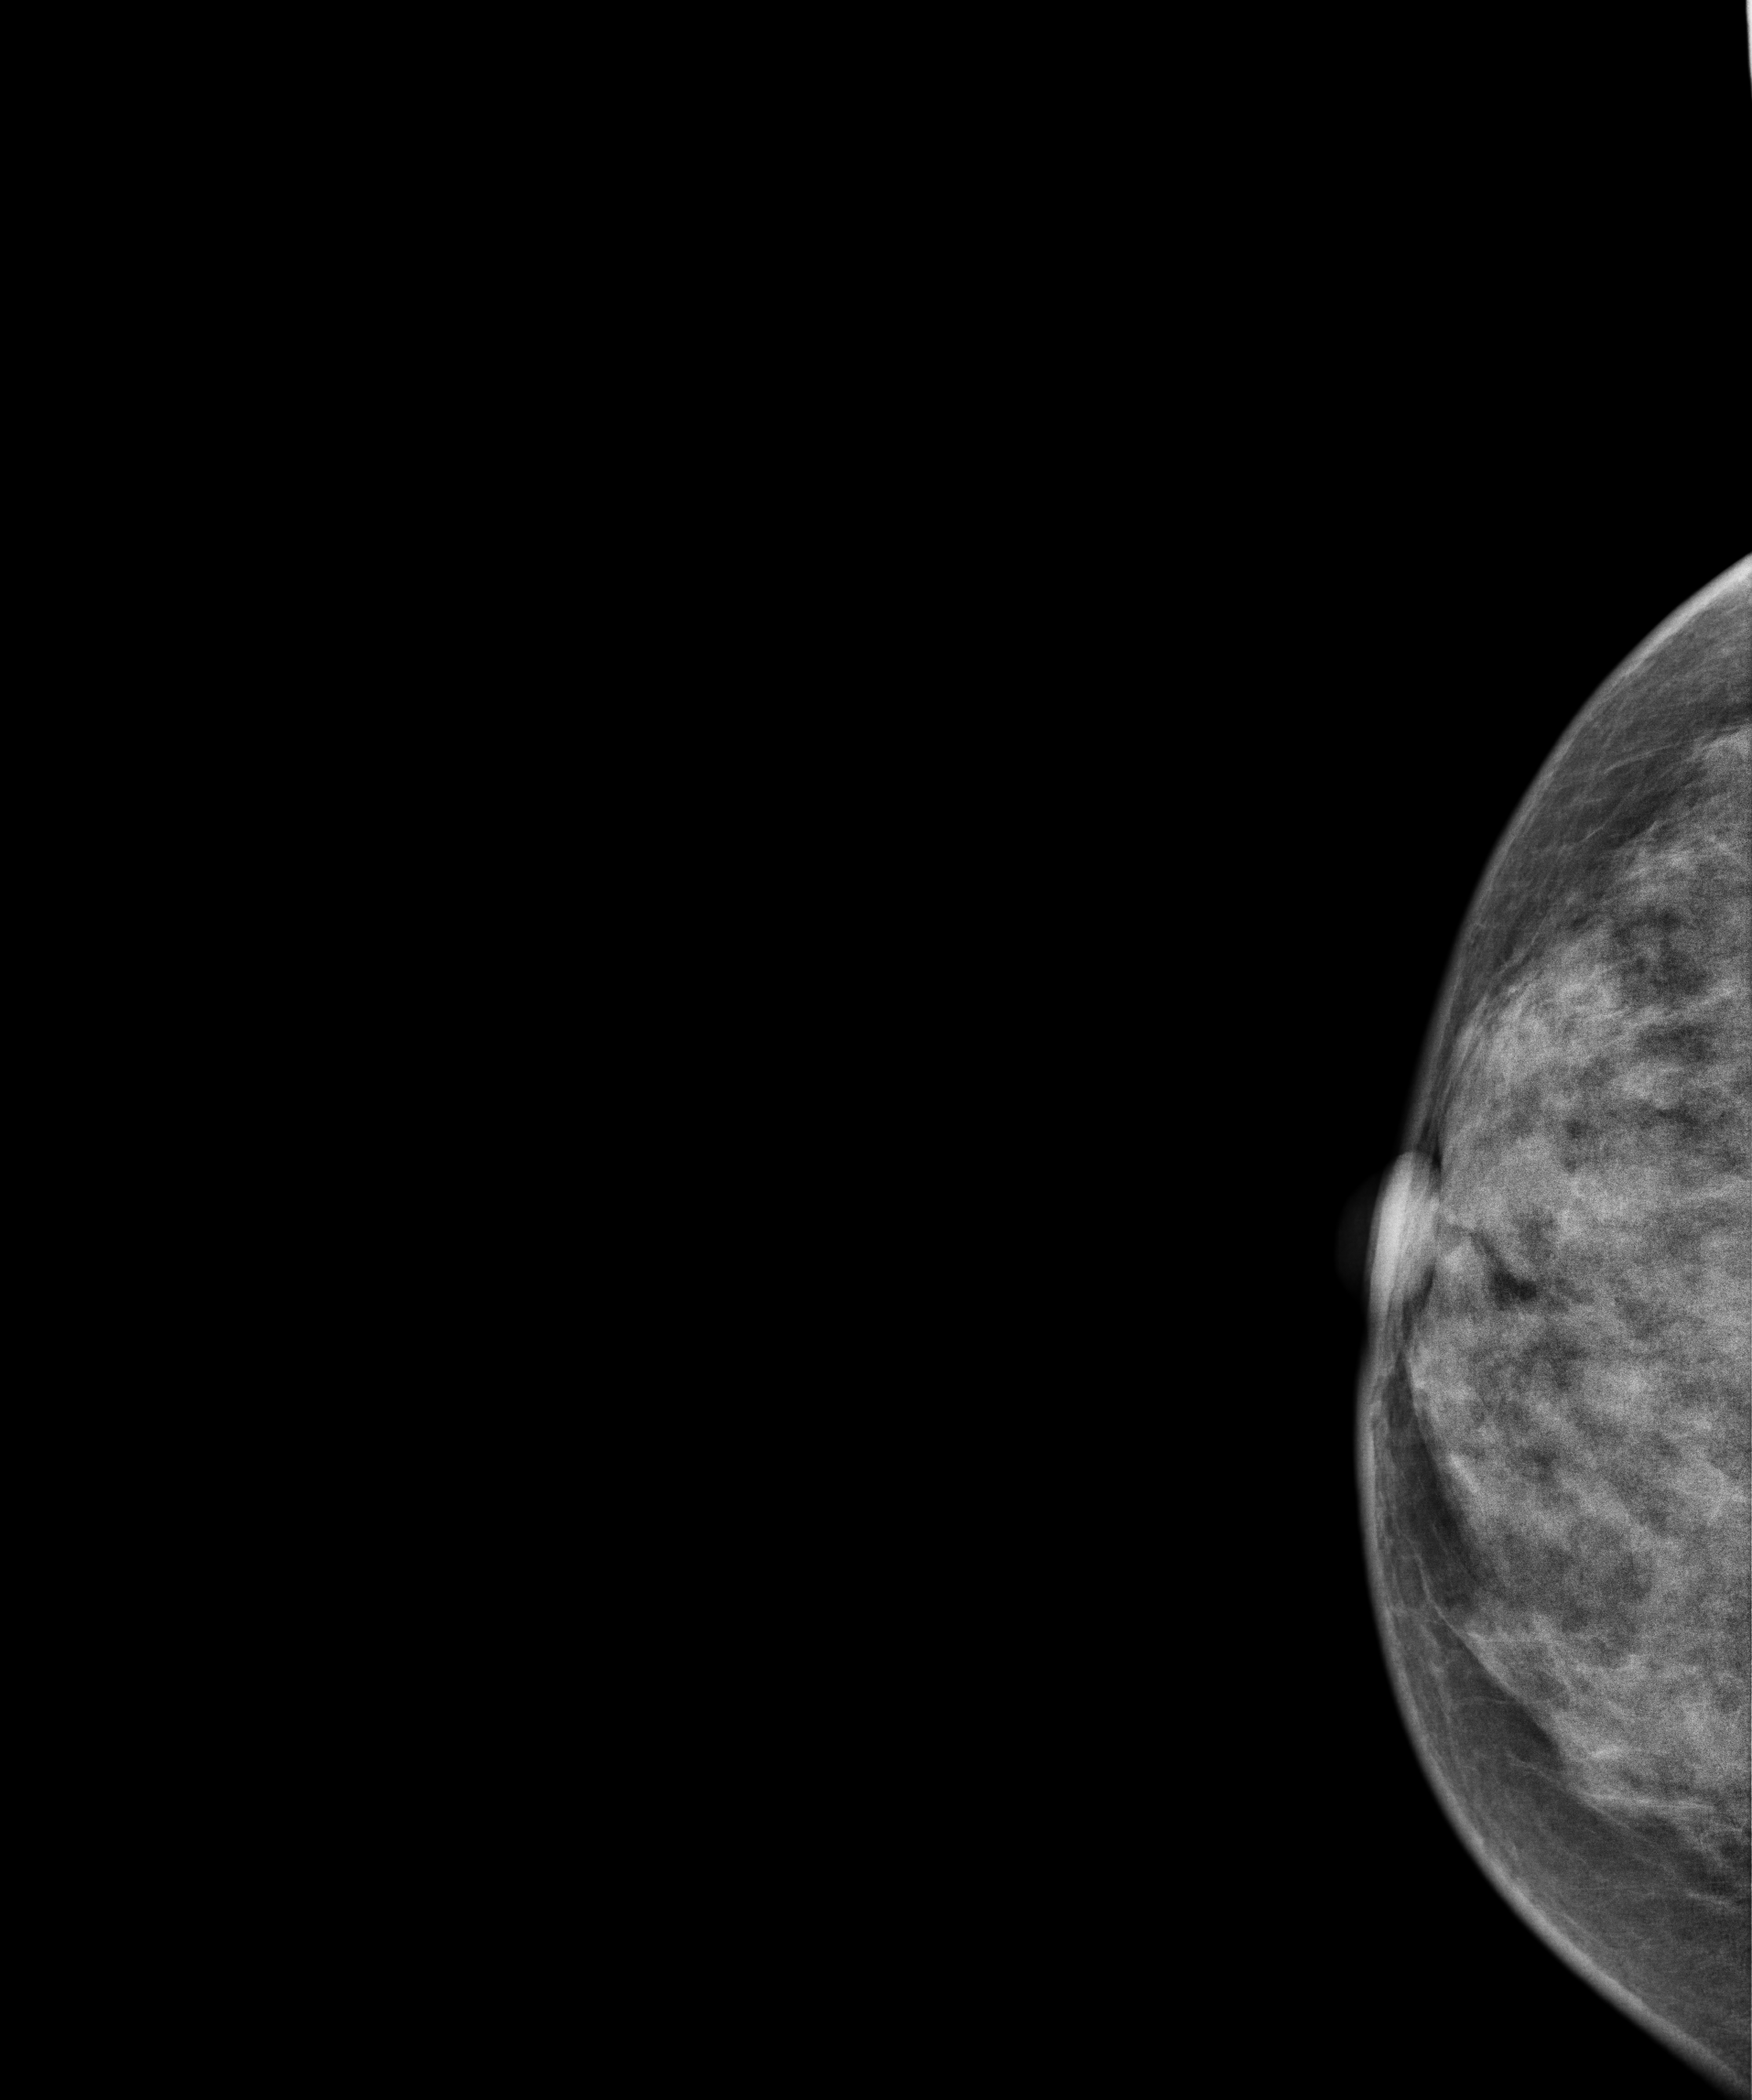
Mammogram, right breast, CC view. Patient age 45.
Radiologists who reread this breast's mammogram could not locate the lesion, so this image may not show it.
This breast has a mass, histologically confirmed benign.